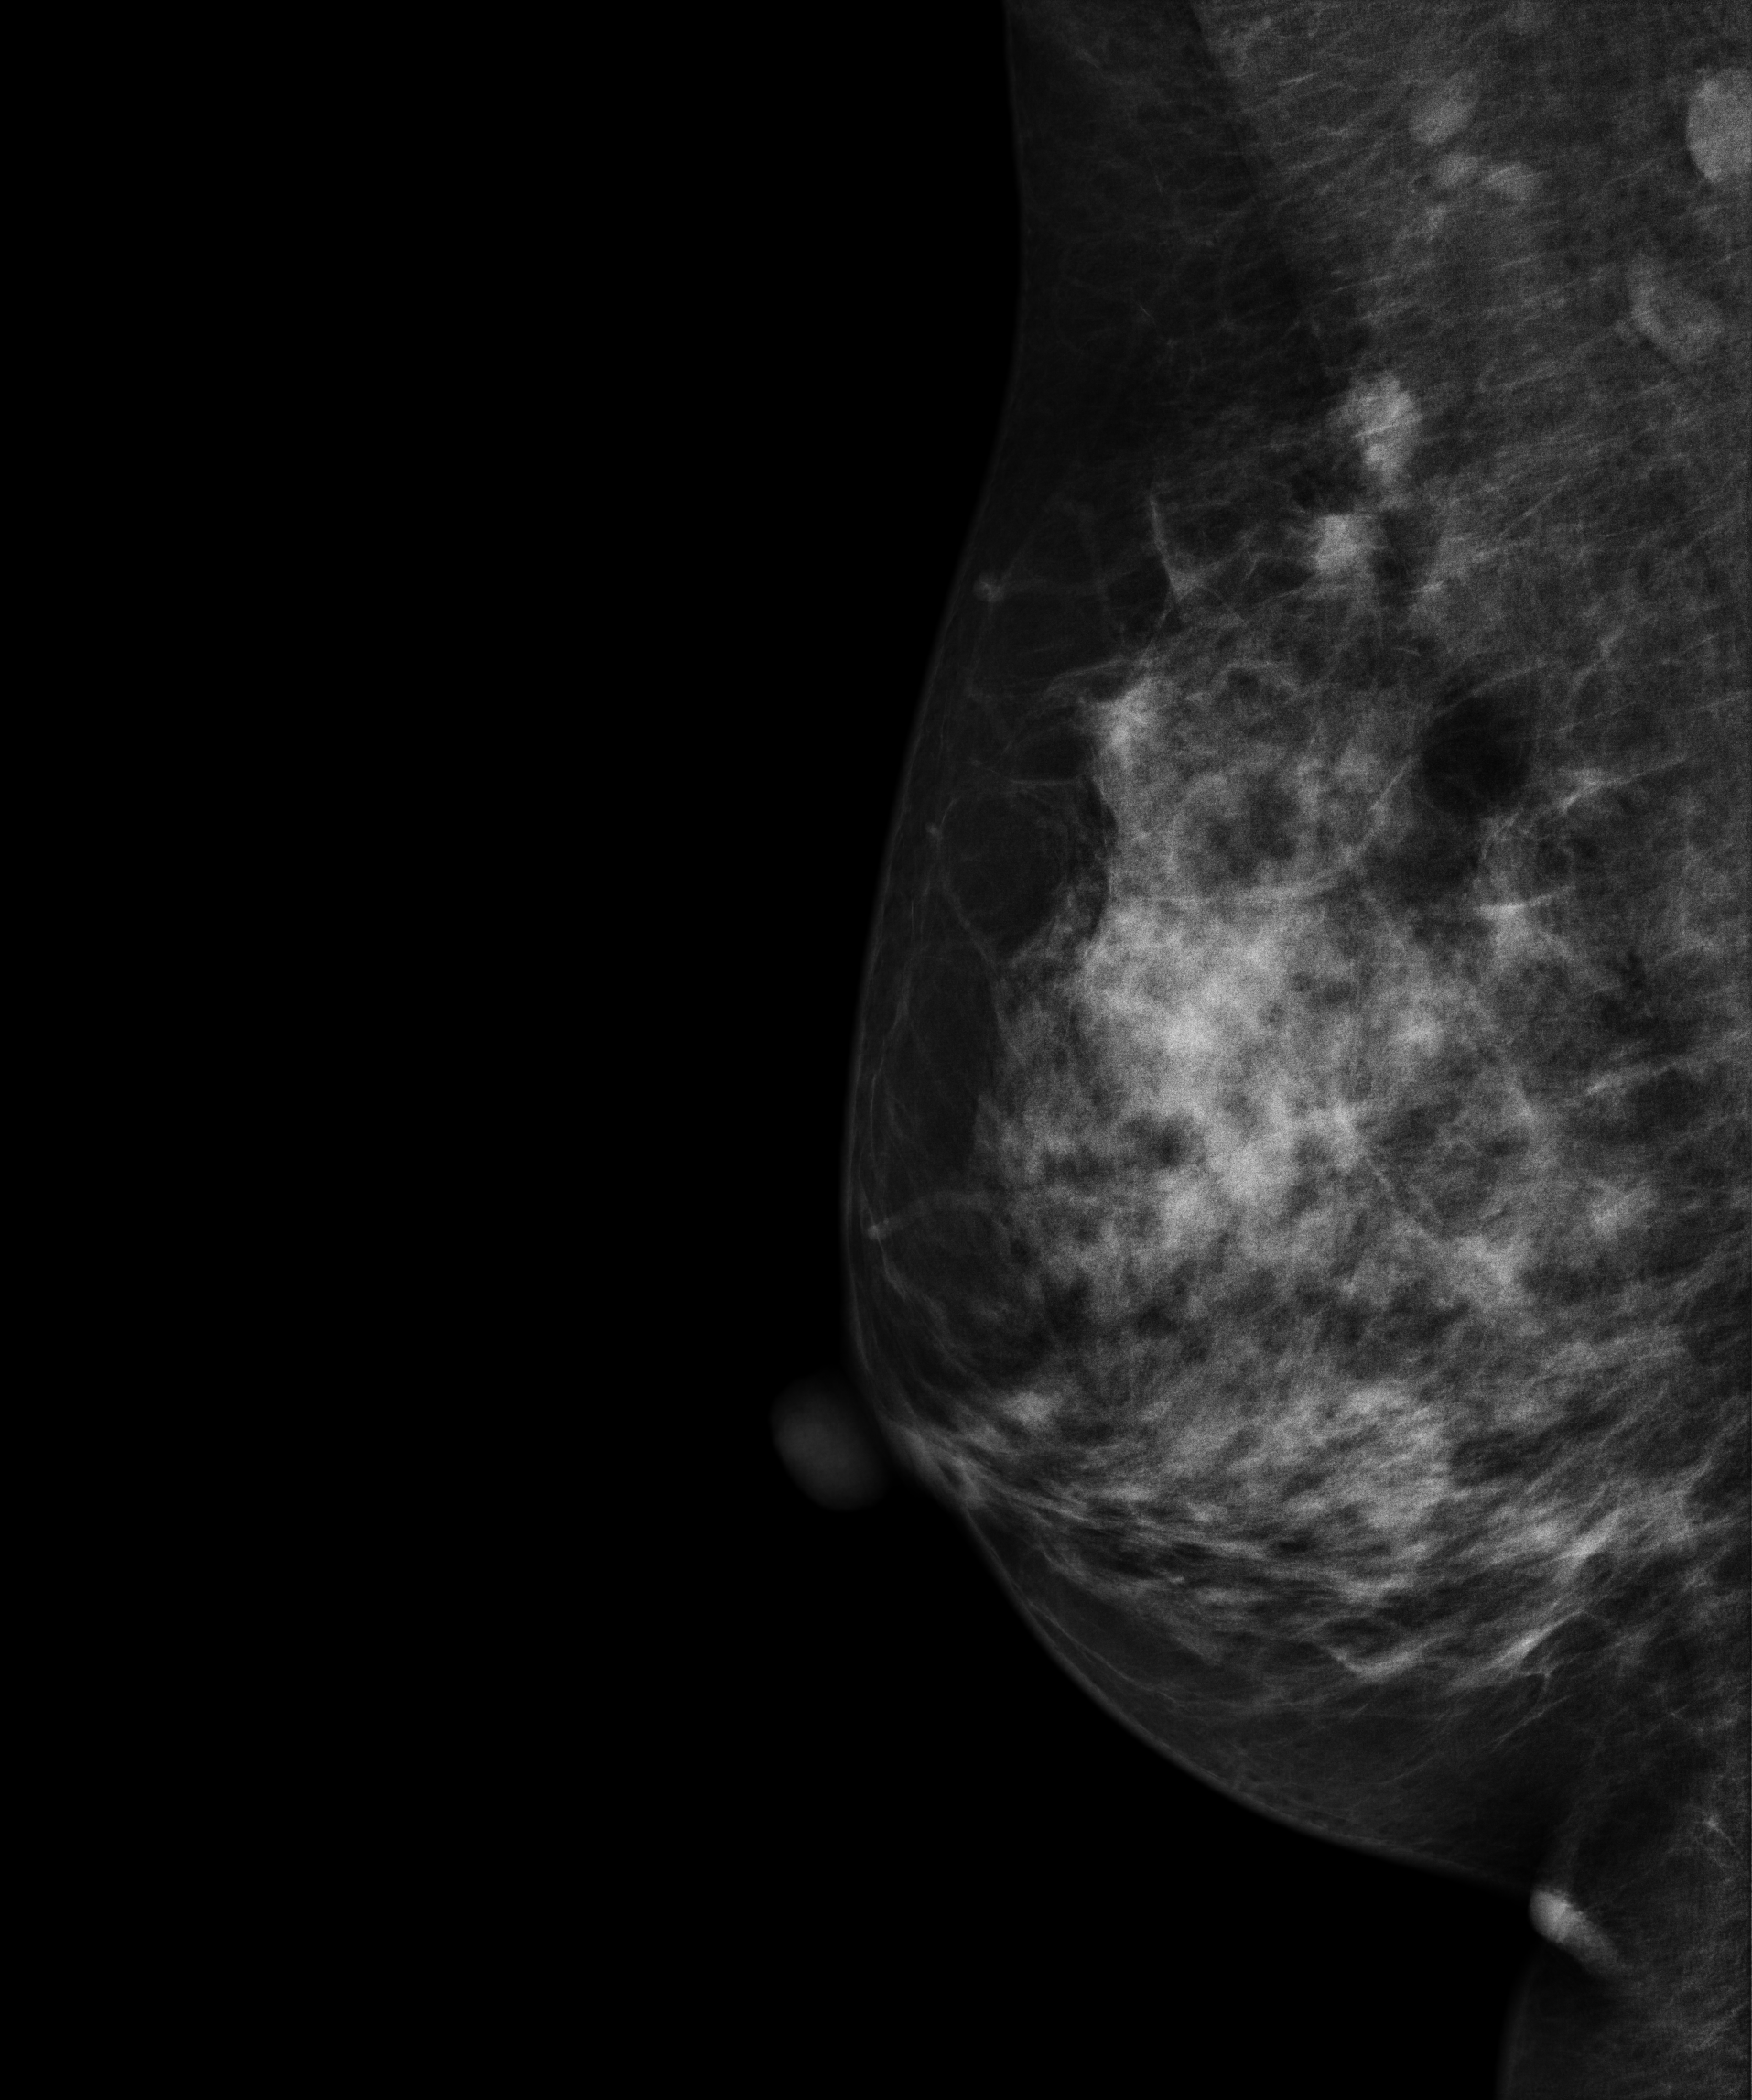
Mammogram, right breast, medio-lateral oblique view. 45 y/o patient.
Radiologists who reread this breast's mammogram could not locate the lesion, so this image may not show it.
This breast has a mass and calcifications, histologically confirmed malignant. Molecular subtype: luminal B.